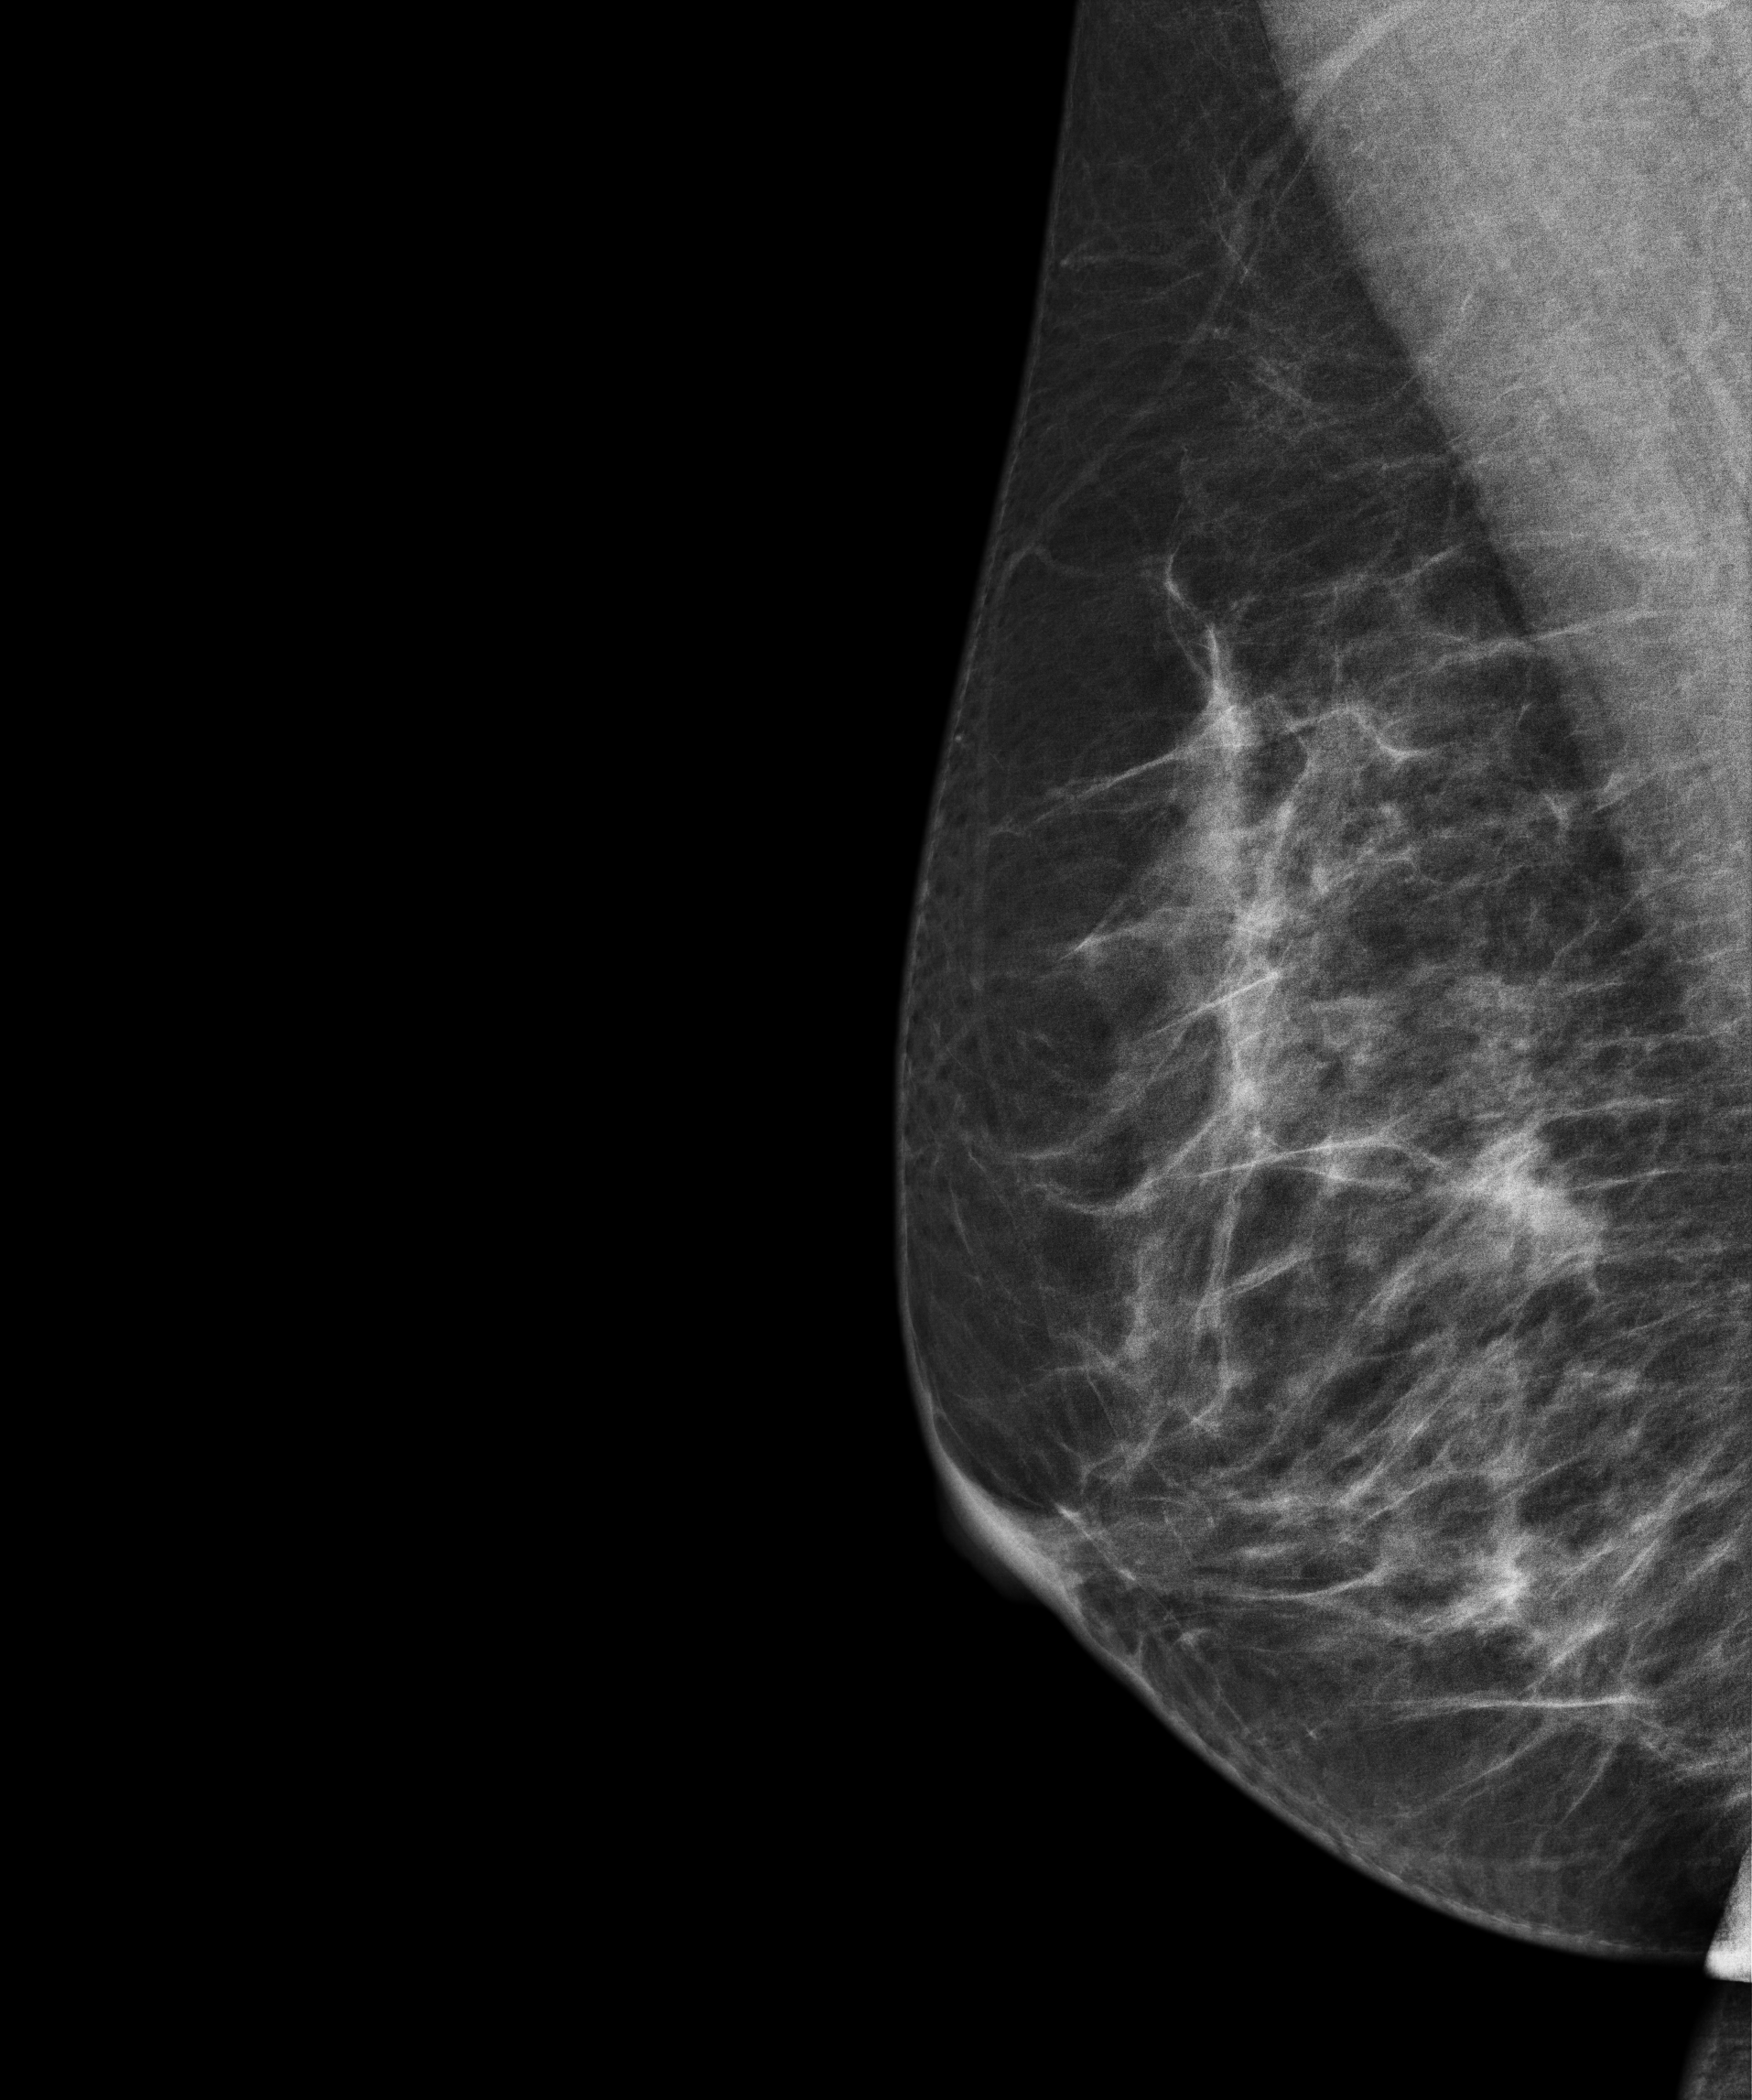
Right-breast mammogram, MLO. 43 y/o patient.
This breast has a mass, histologically confirmed malignant. Molecular subtype: luminal A.